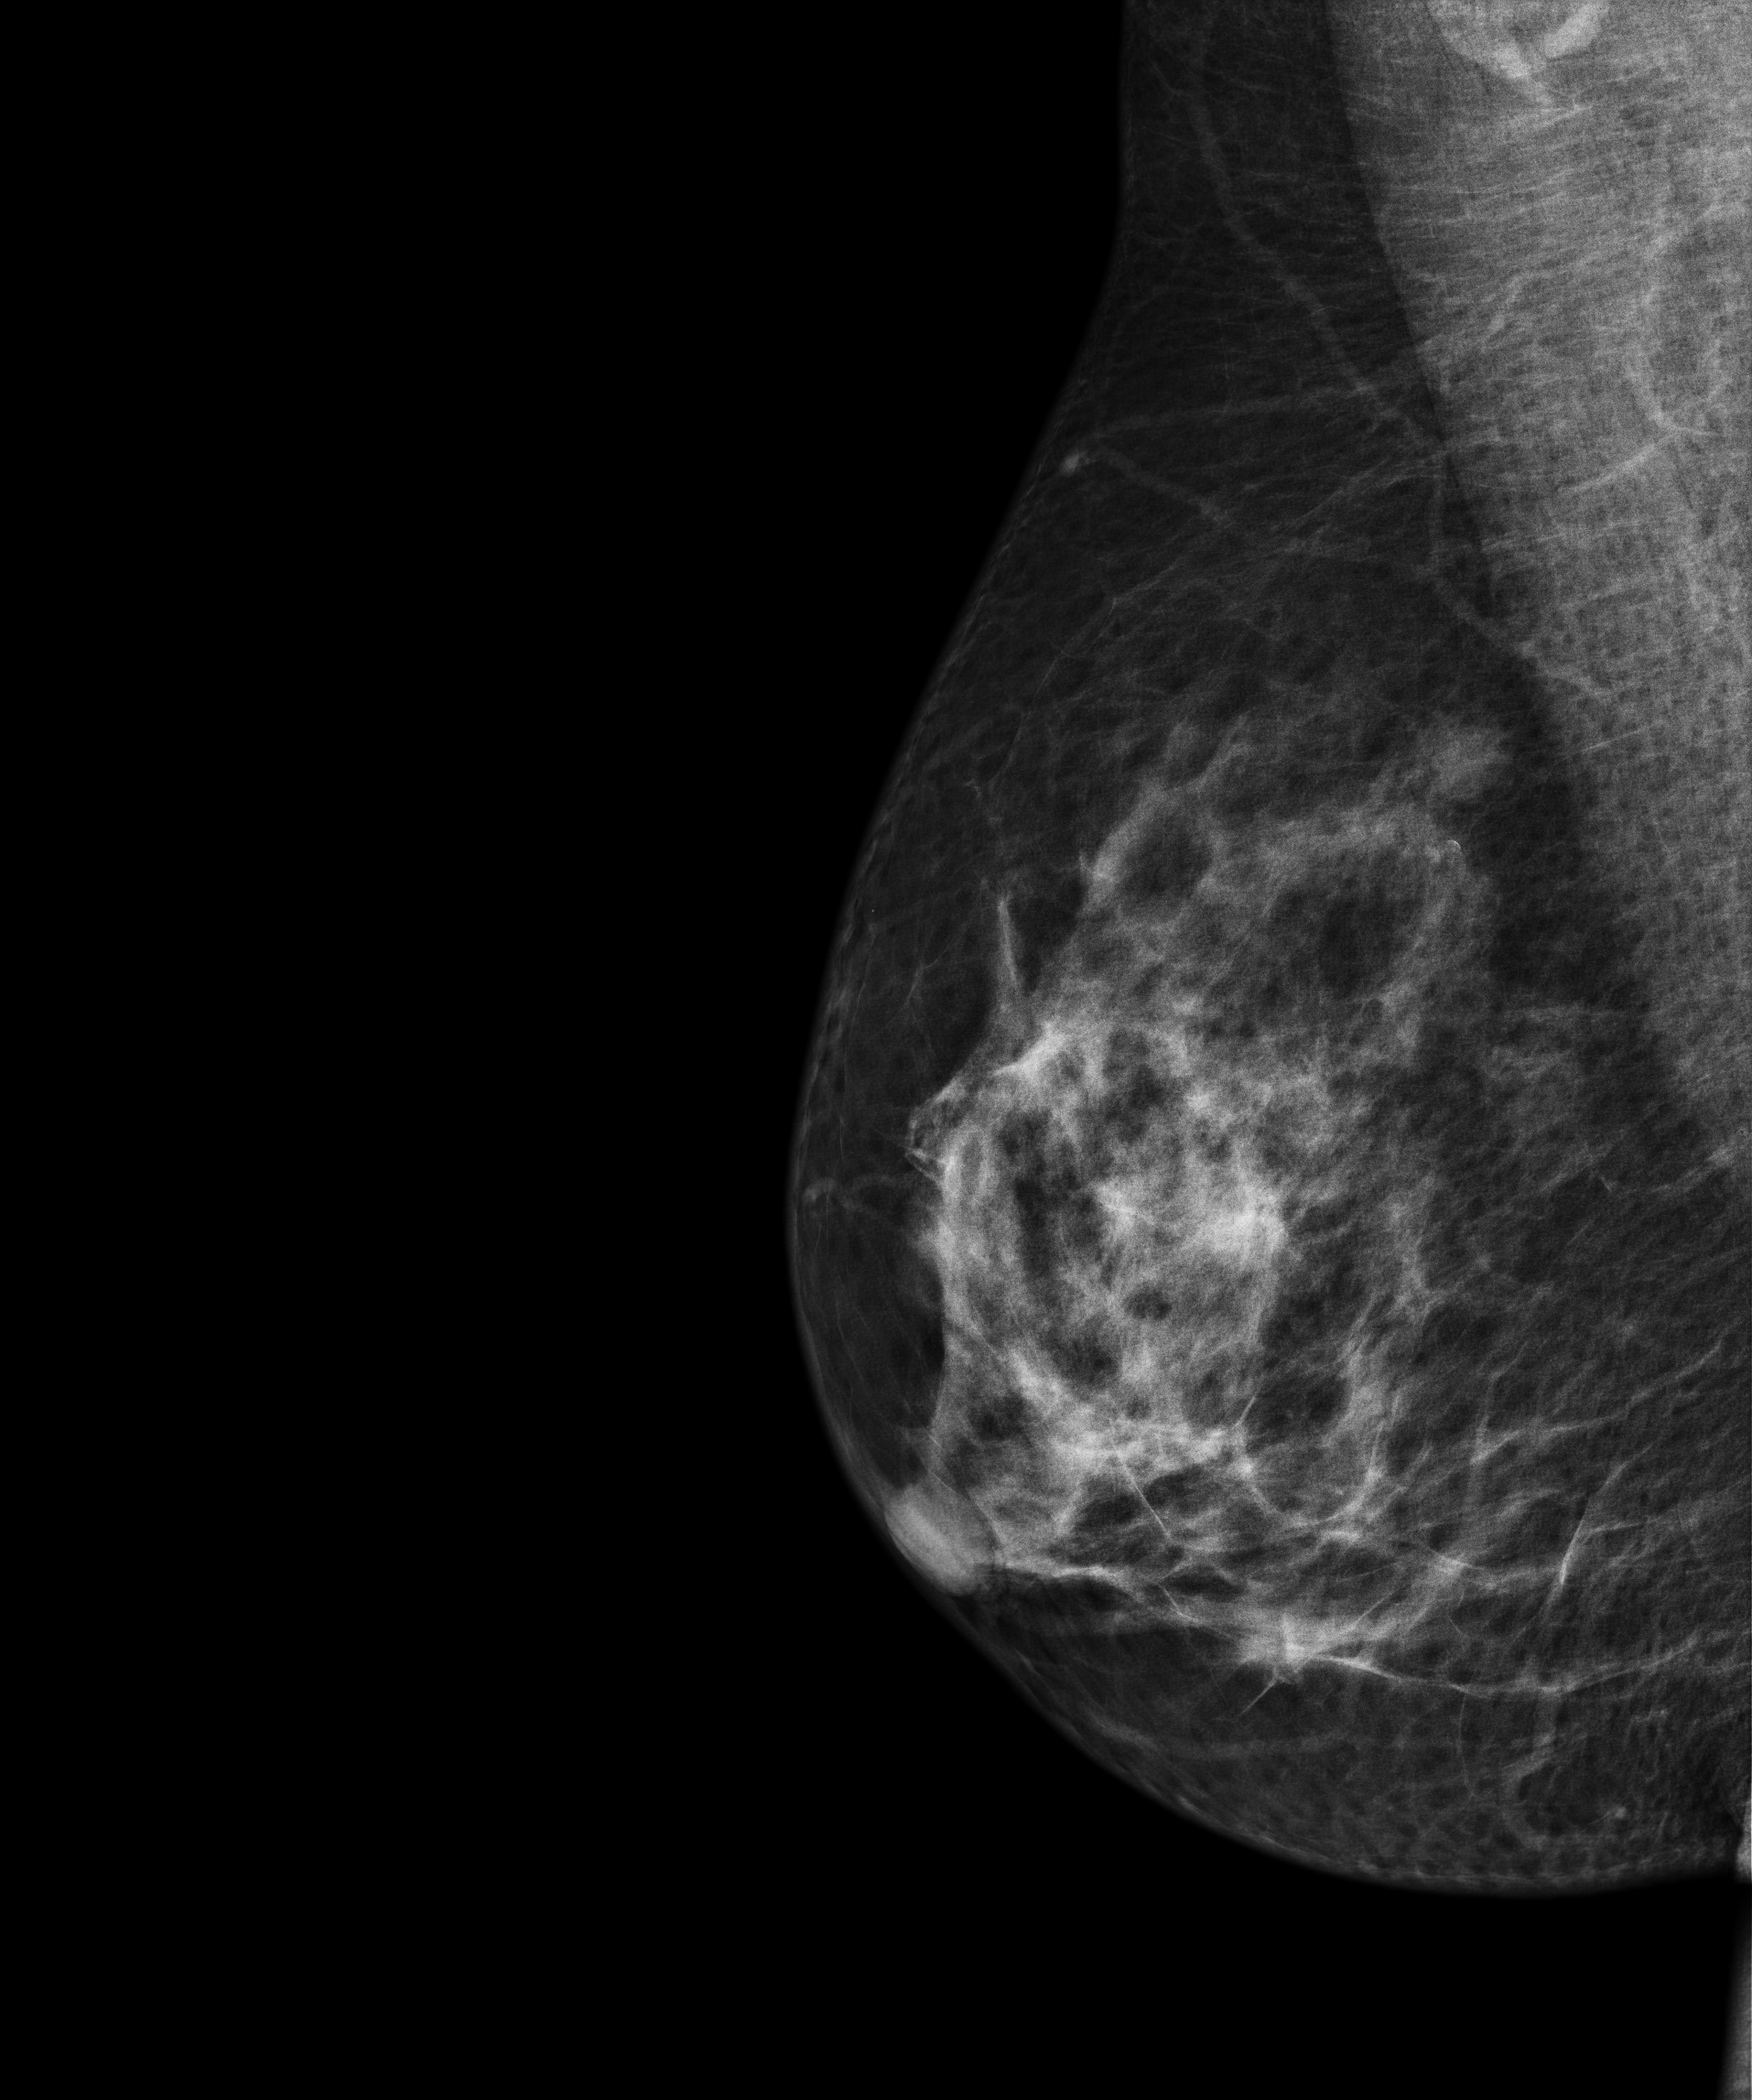
Mammogram — right MLO. 50 y/o patient.
This breast has a mass and calcifications, biopsy-confirmed benign.